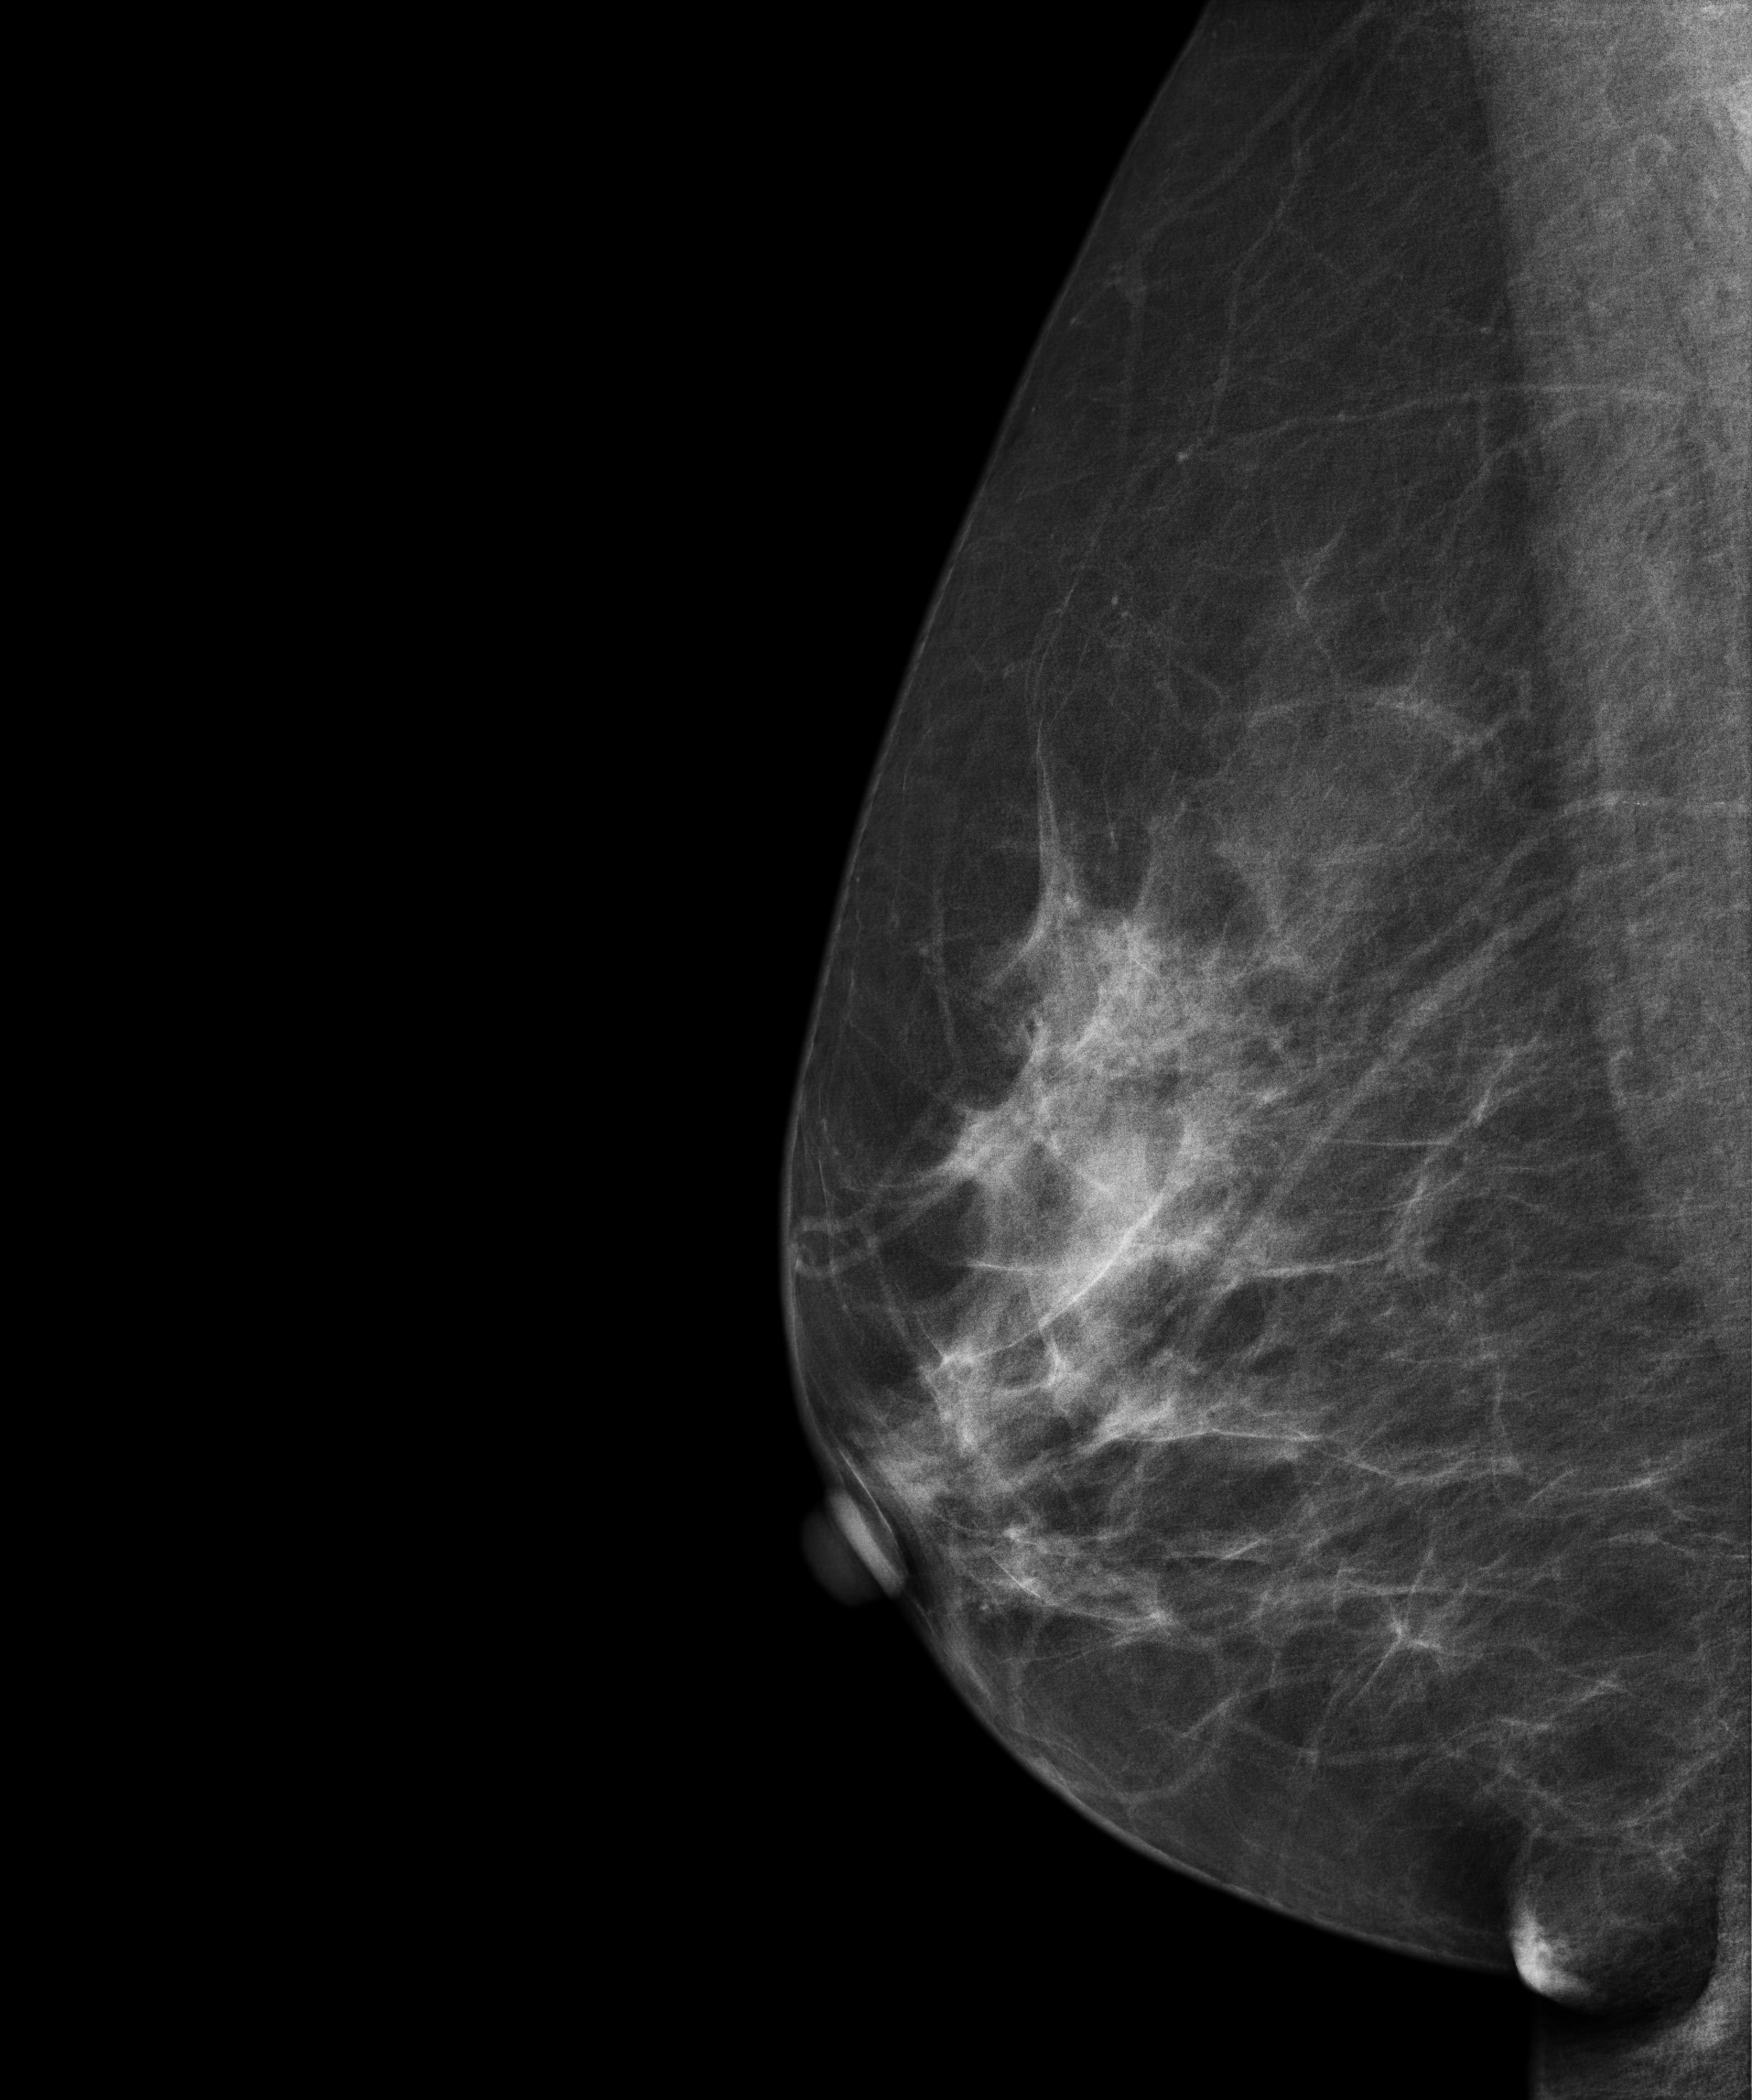
Mammogram — right MLO. Patient age 56.
Contralateral breast — no documented abnormality on this side.